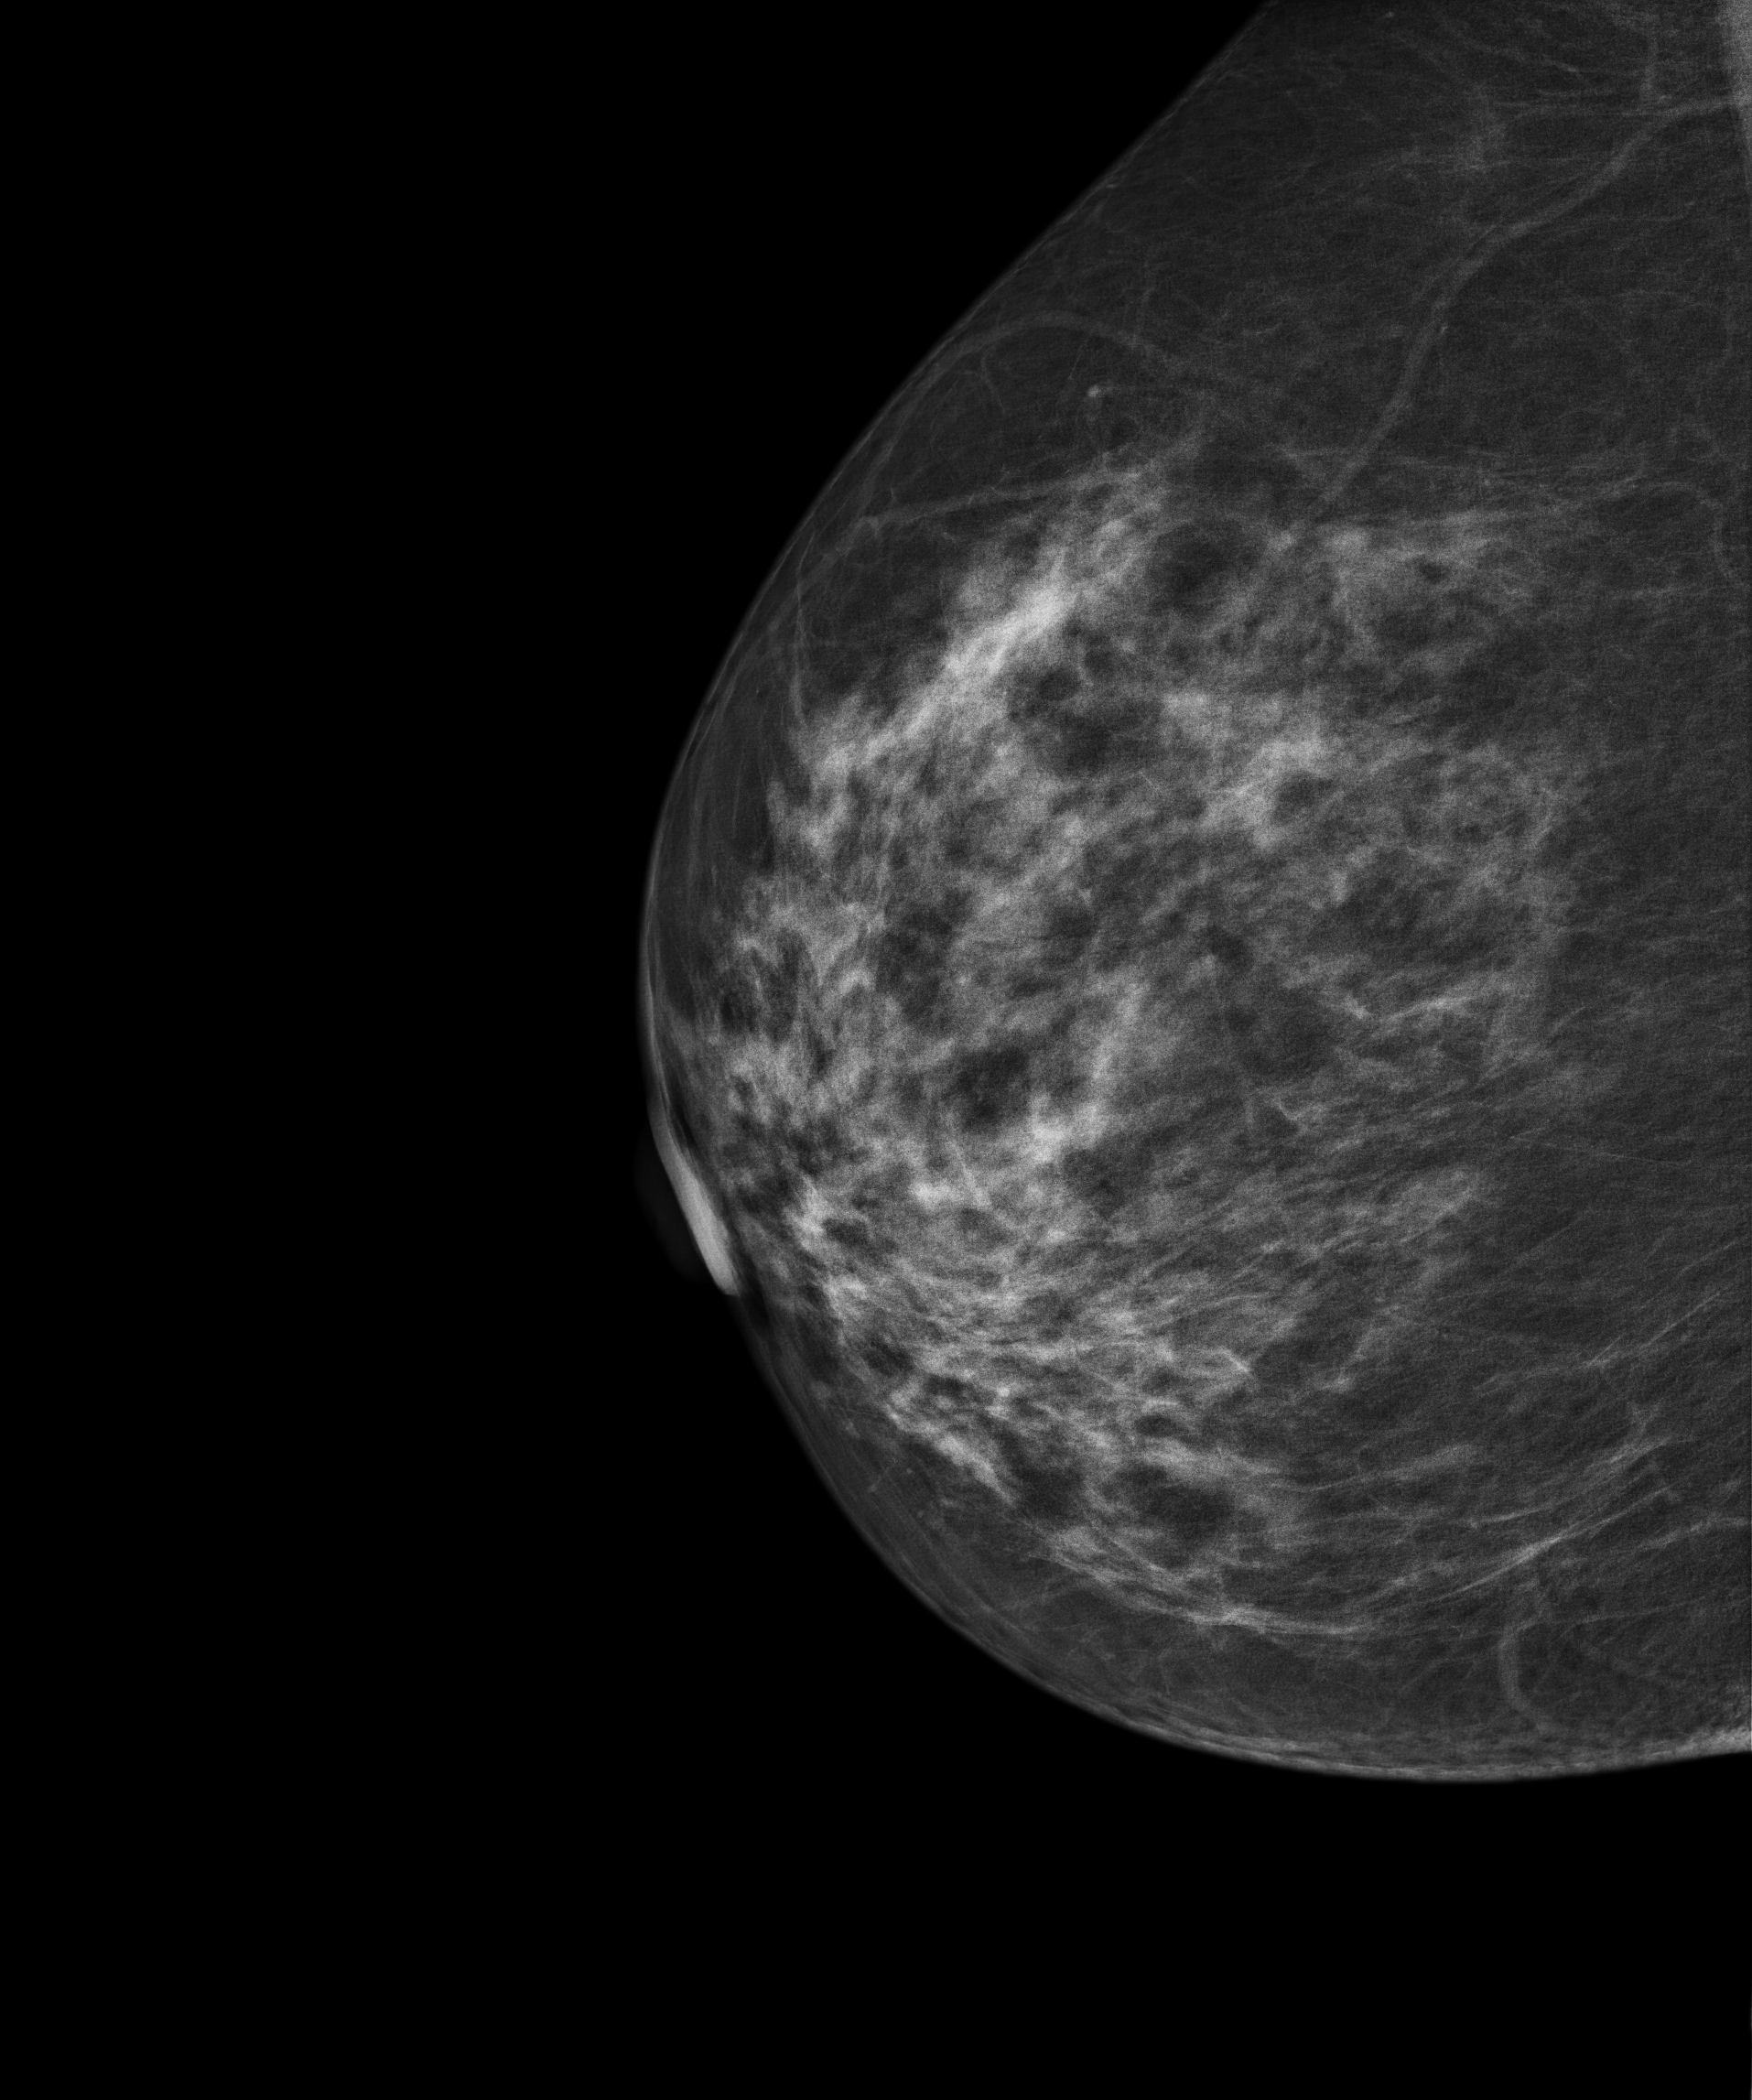
Digital mammography. Right breast, medio-lateral oblique projection. 57-year-old patient.
Contralateral breast — no documented abnormality on this side.